Mammogram — right cranio-caudal. 39 y/o patient.
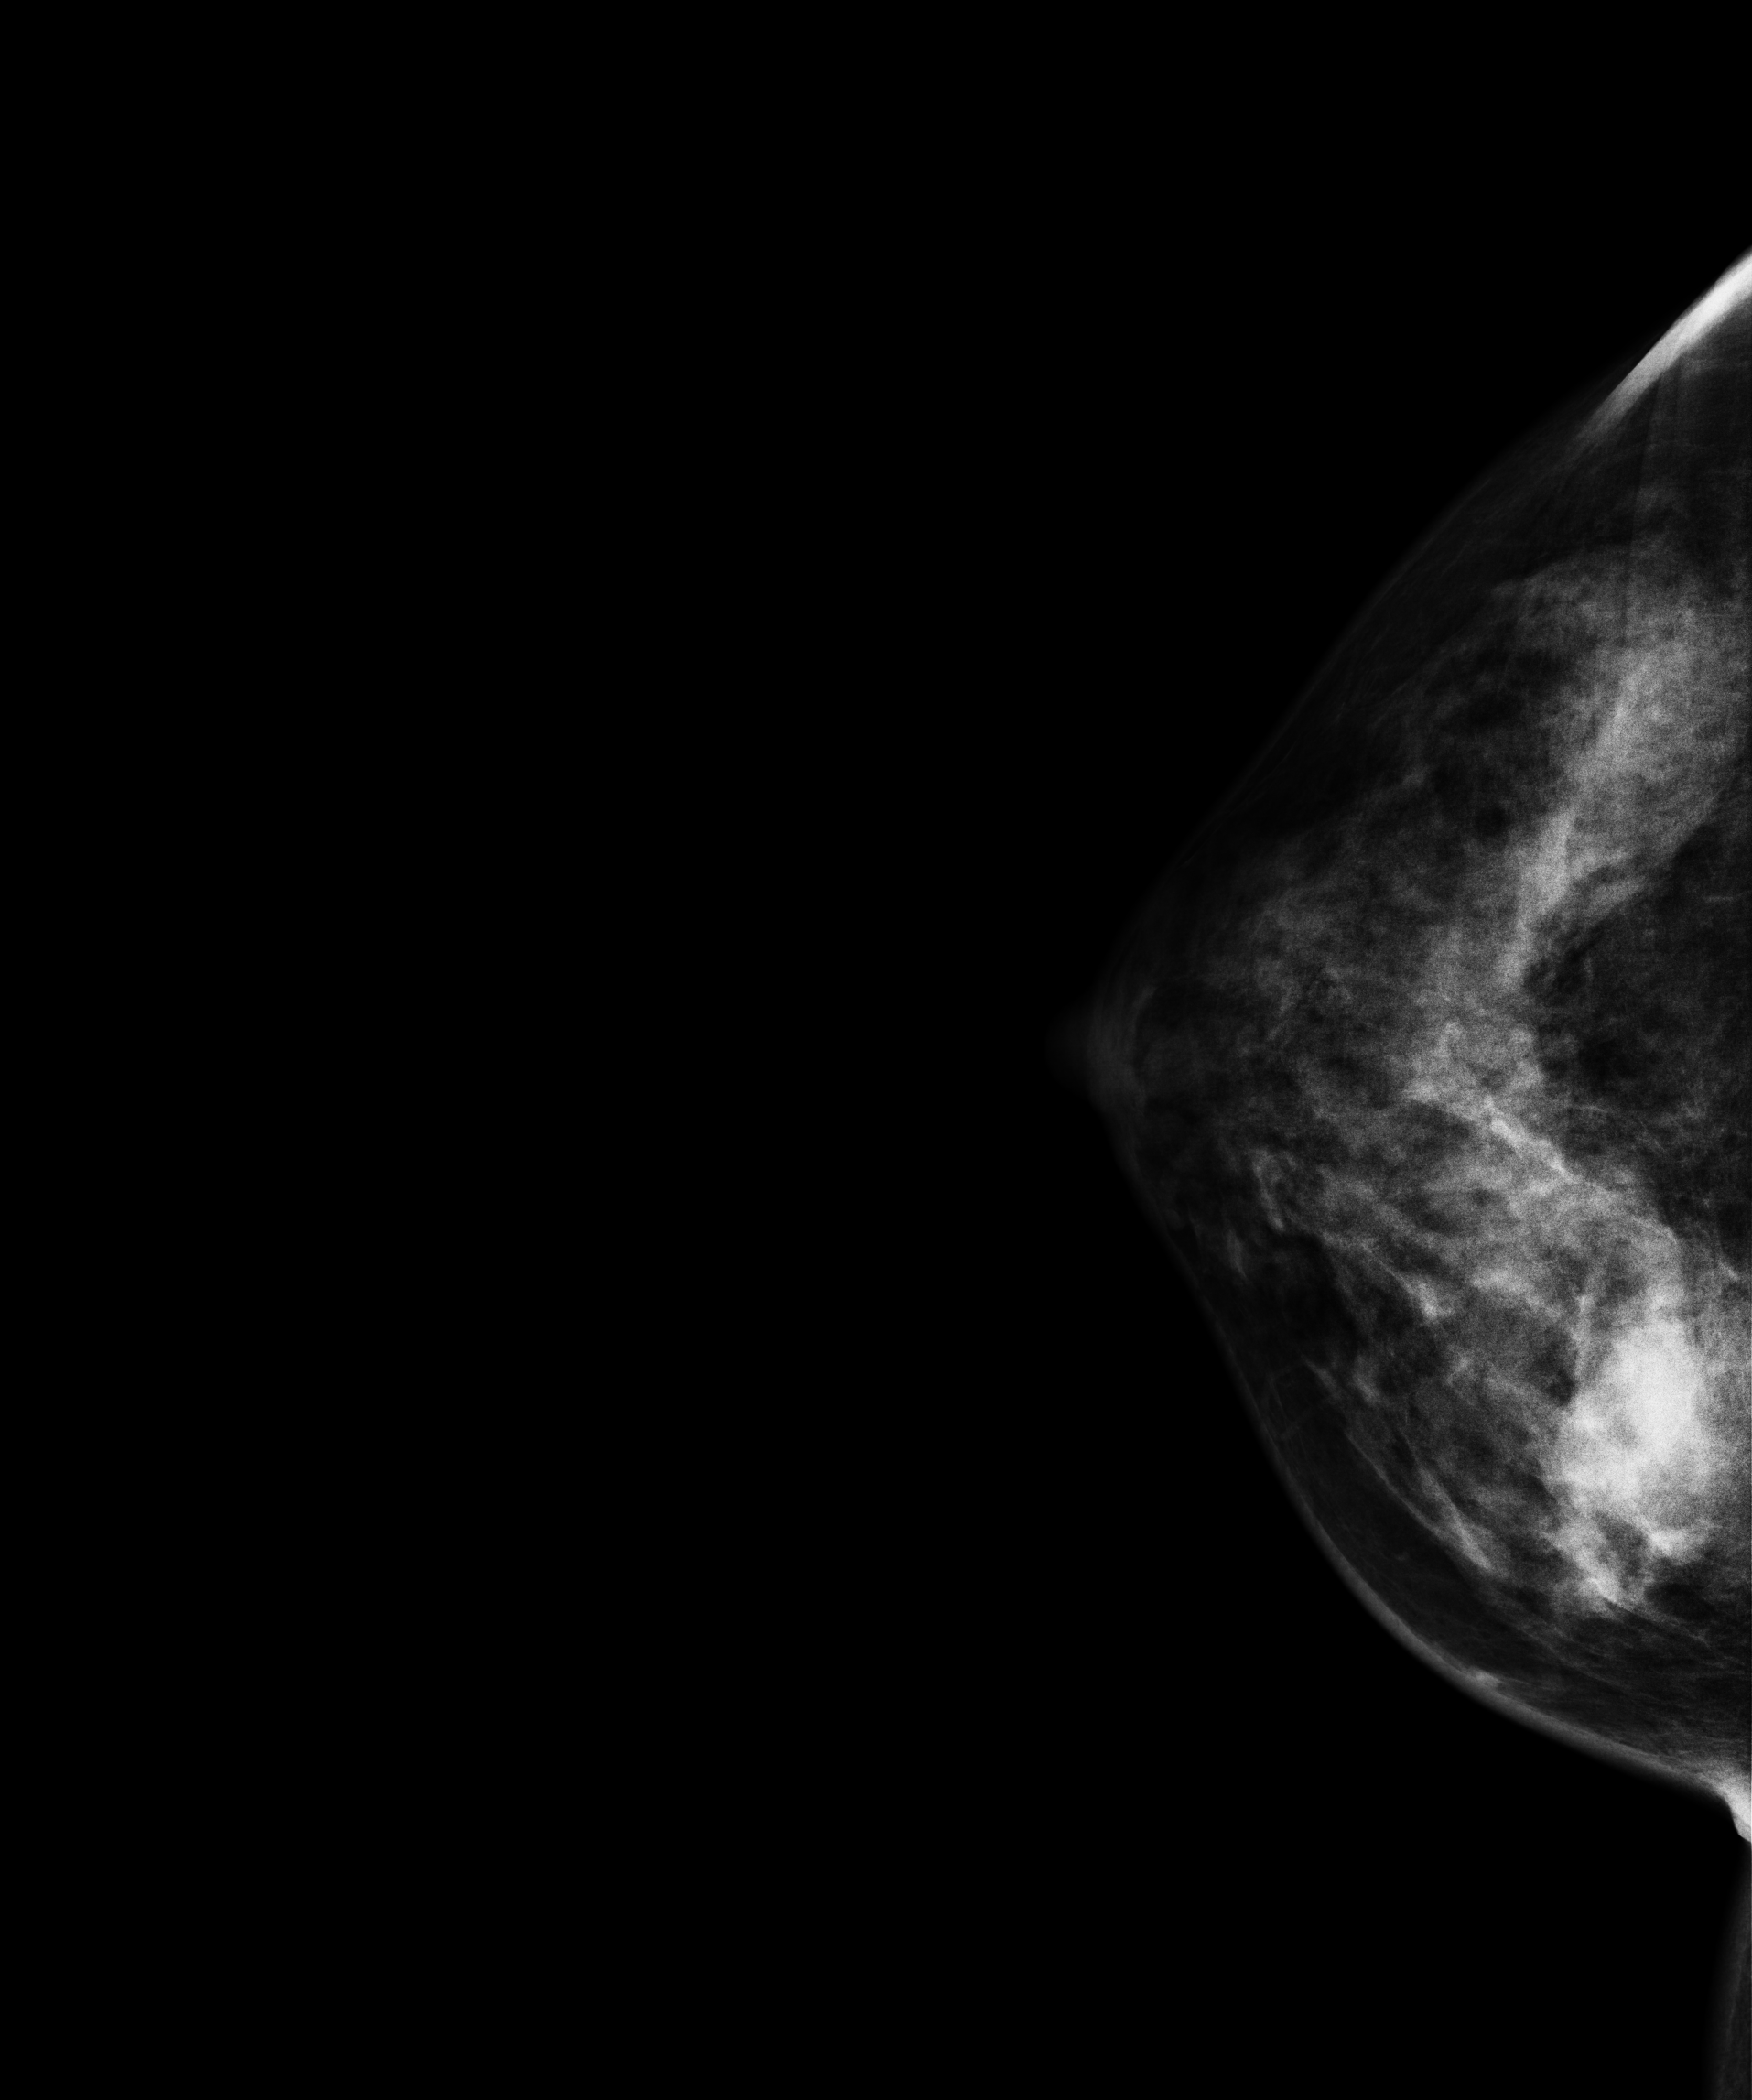
This breast has a mass, pathology-confirmed malignant.